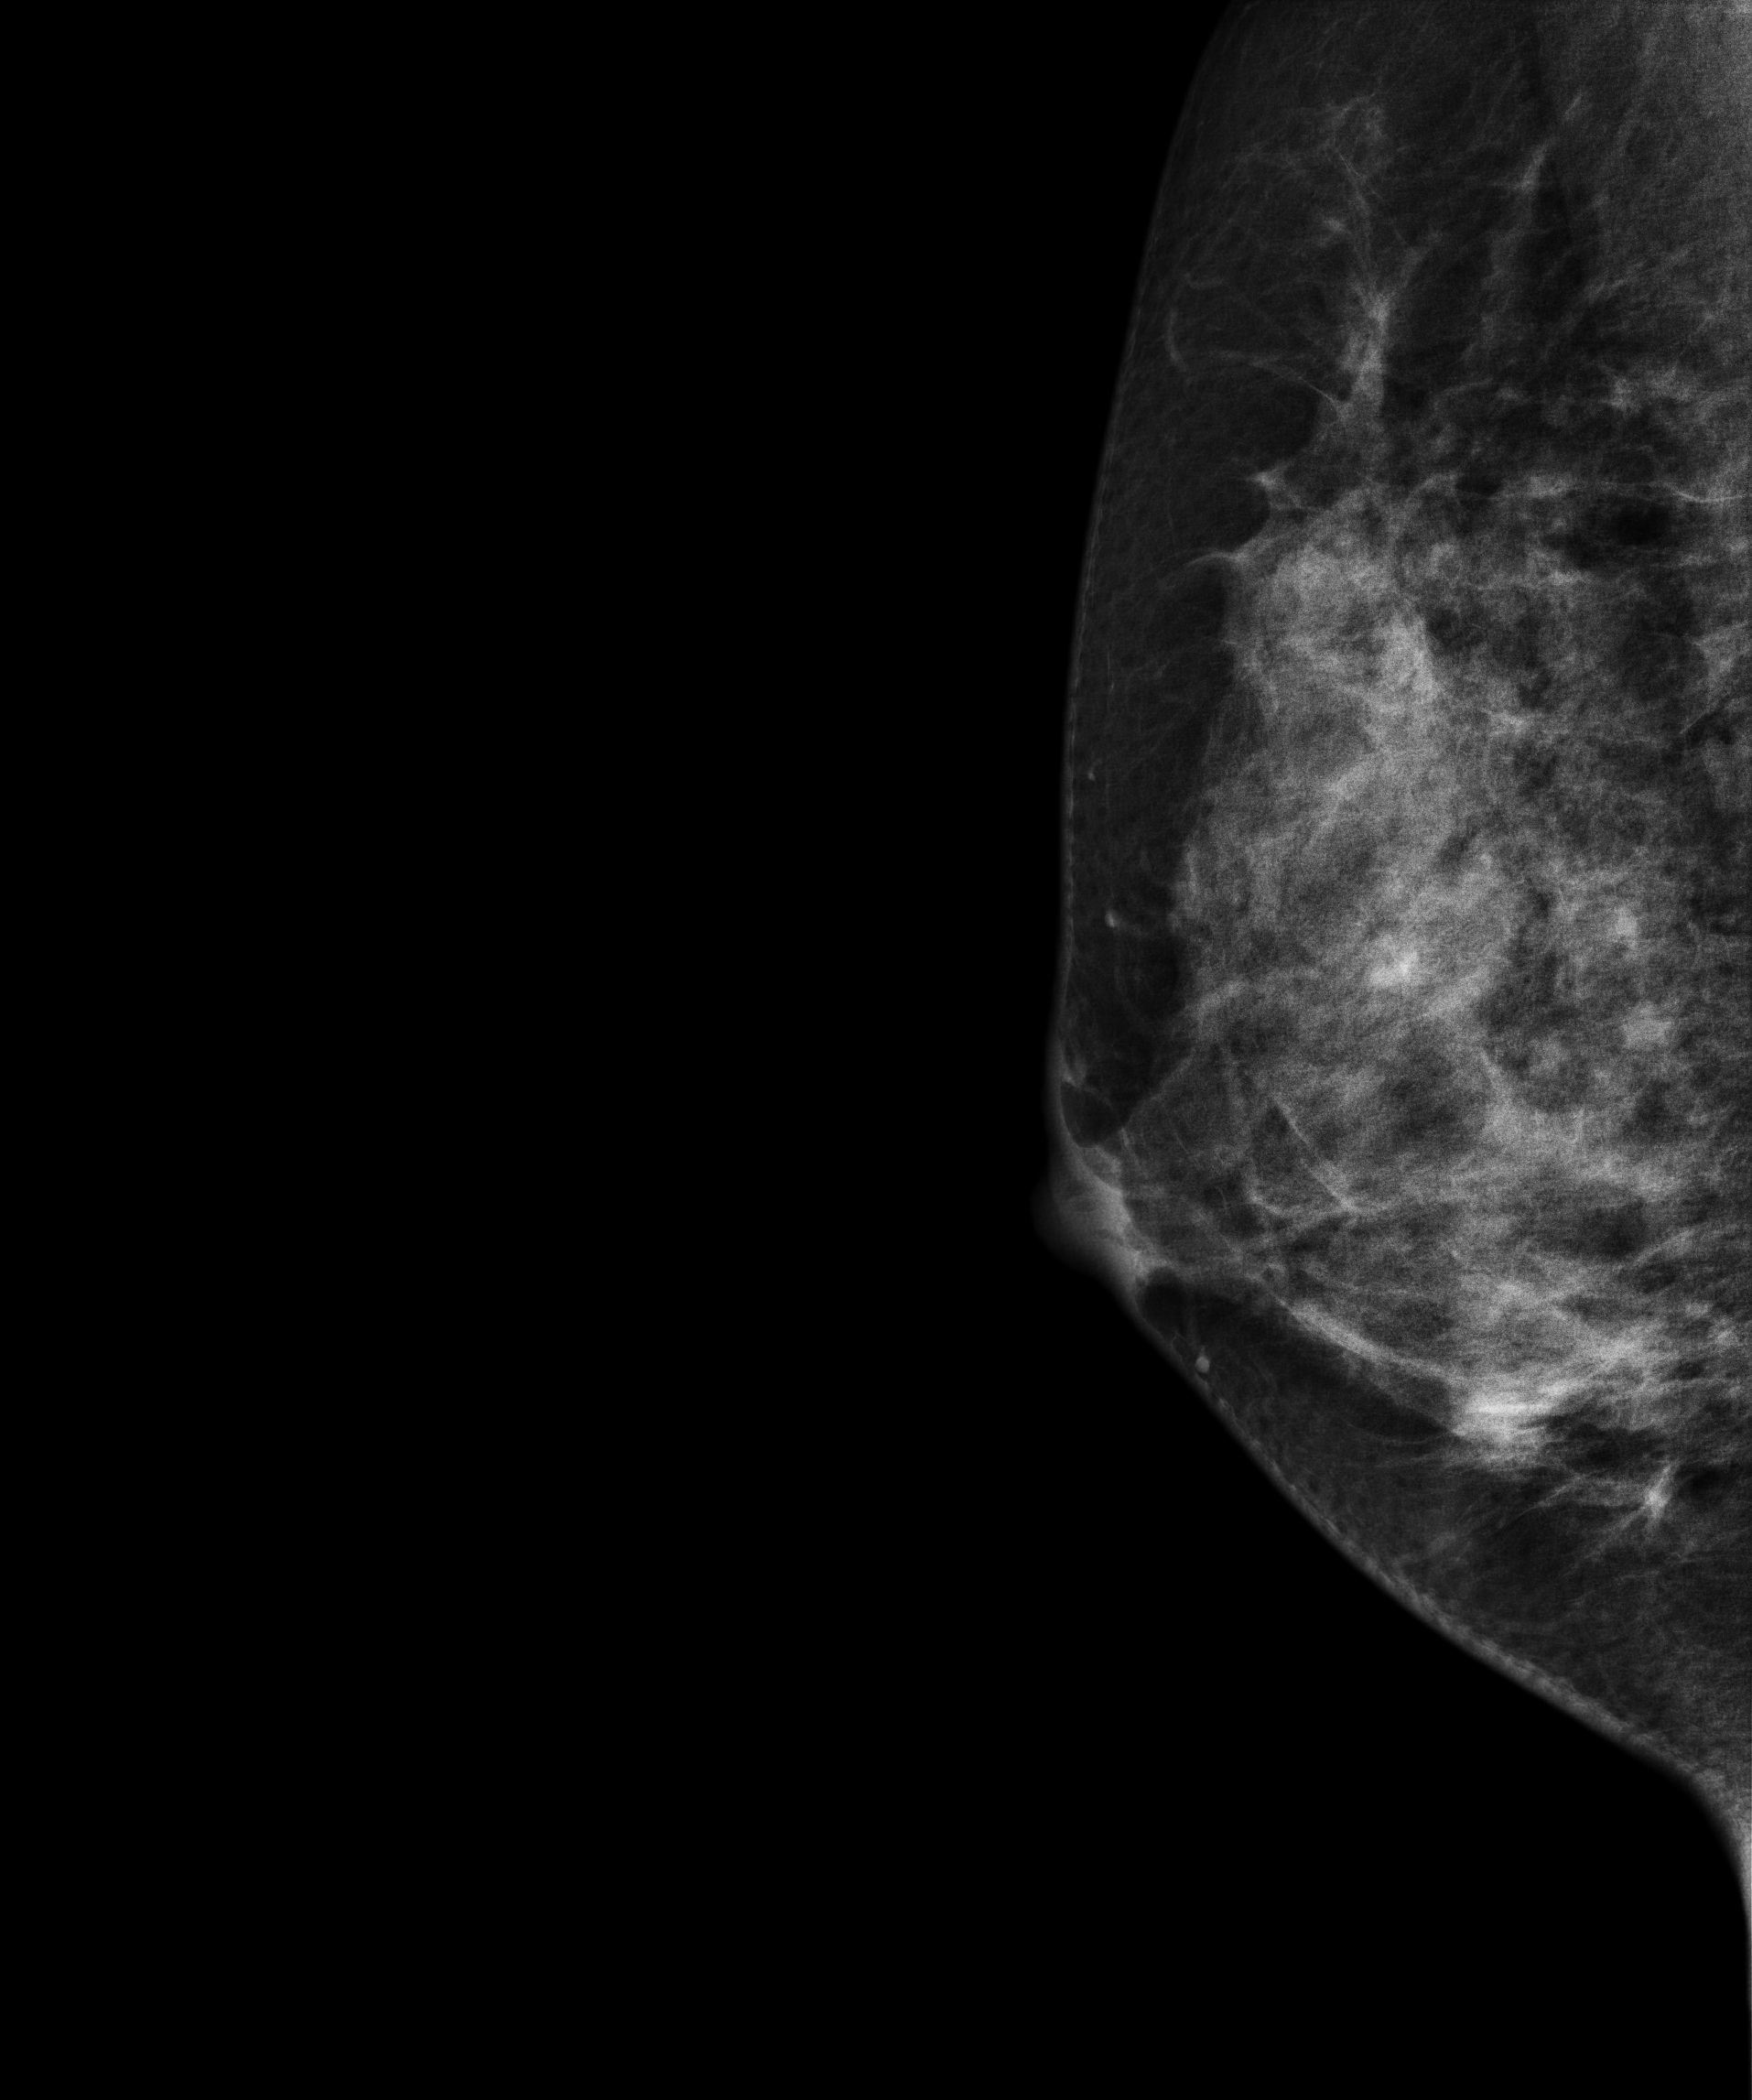
MLO mammogram of the right breast. 32 y/o patient.
Contralateral breast — no documented abnormality on this side.